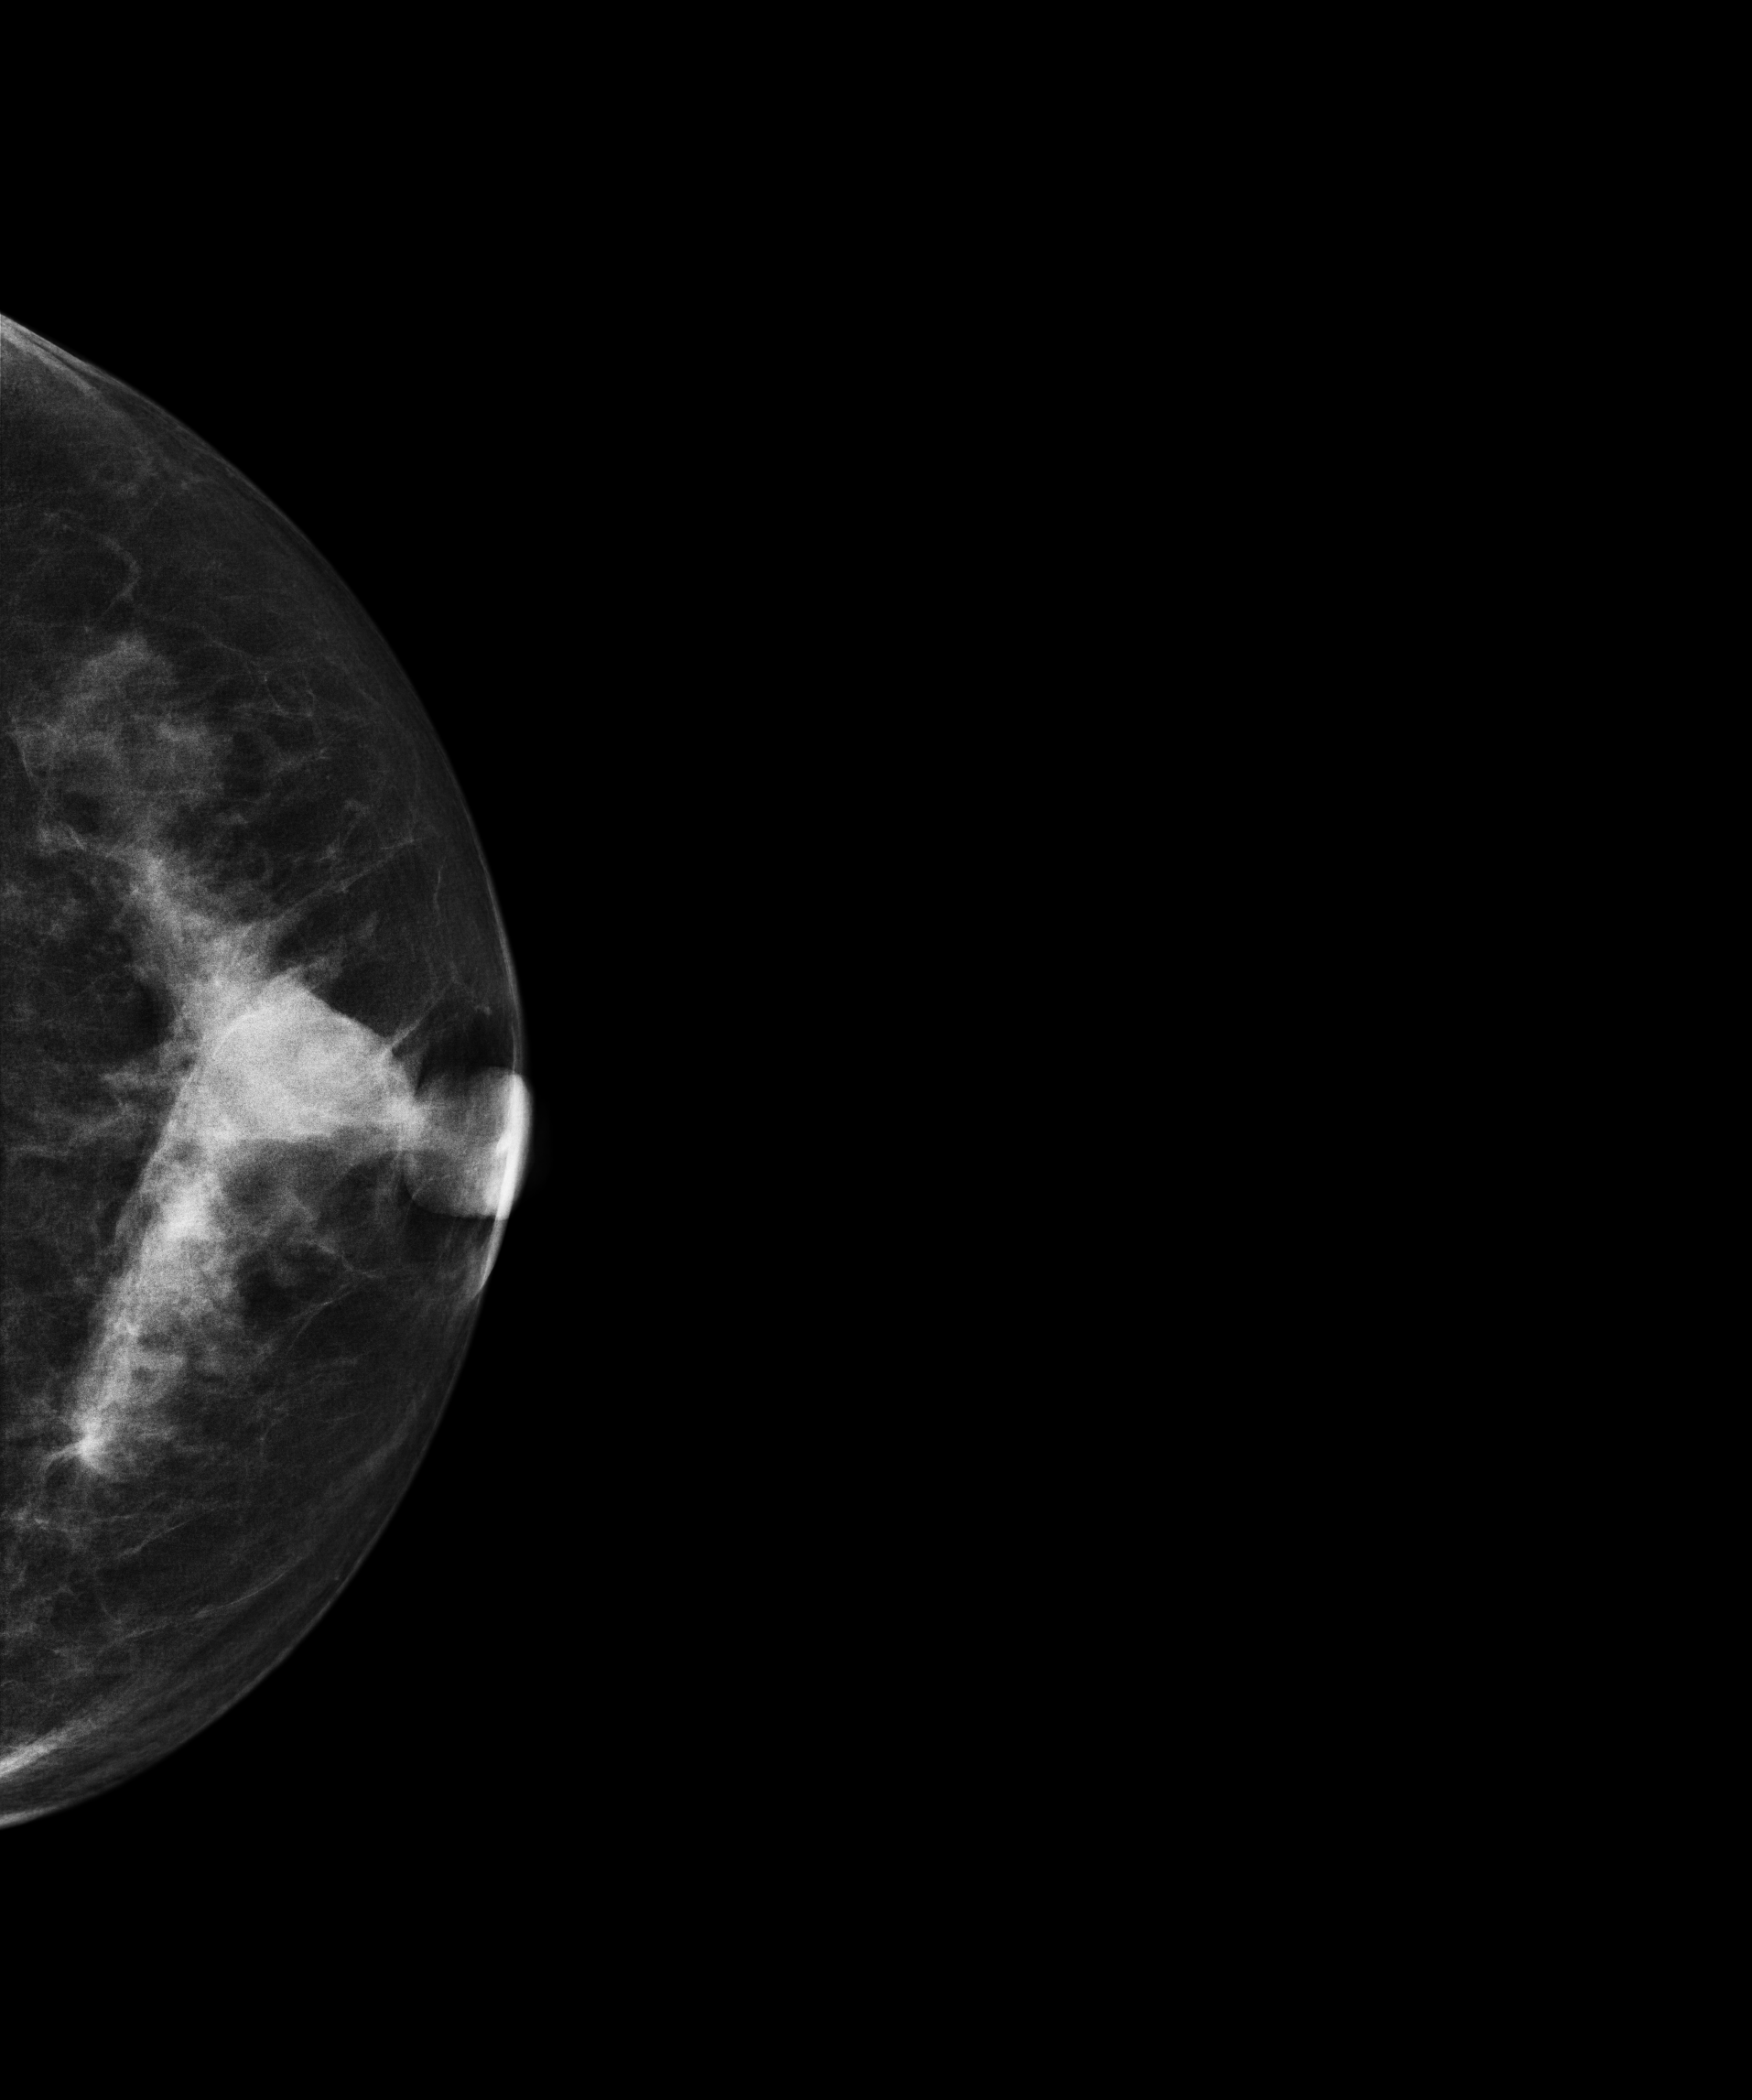
CC mammogram of the left breast. 50-year-old patient.
This breast has a mass, pathology-confirmed benign.